MLO mammogram of the left breast. Patient age 52.
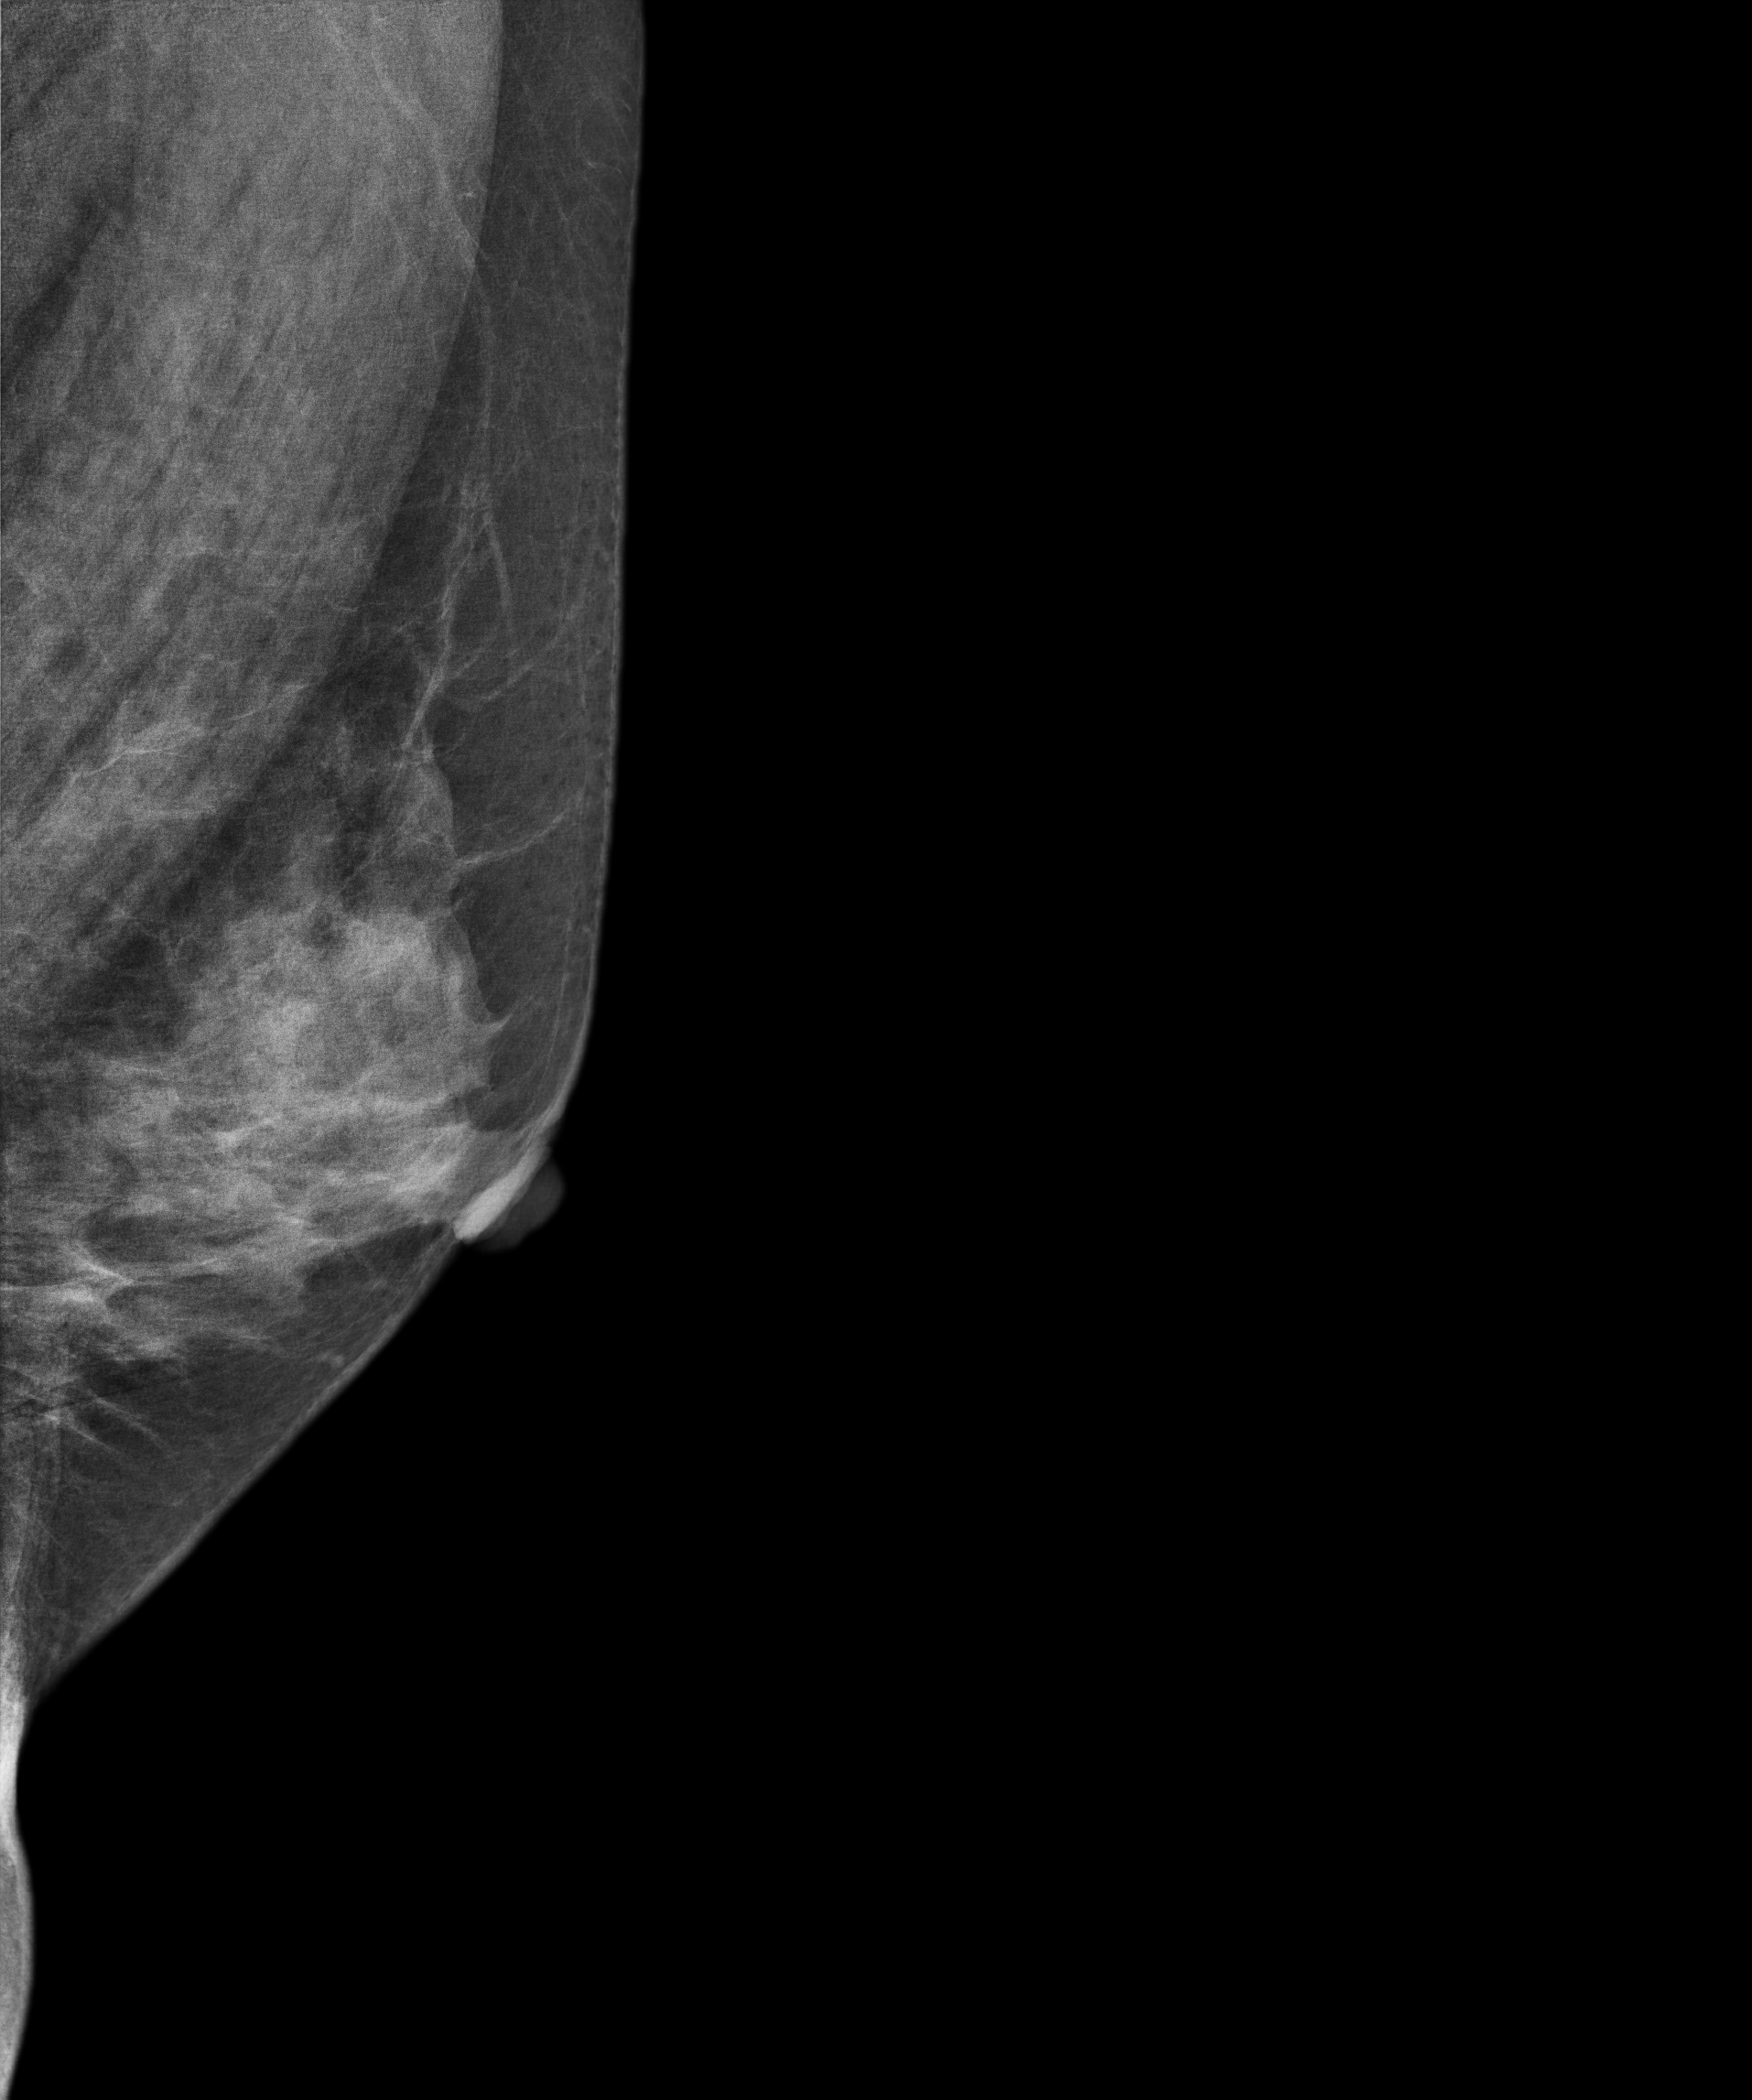
Contralateral breast — no documented abnormality on this side.